Mammogram — right MLO. 53 y/o patient.
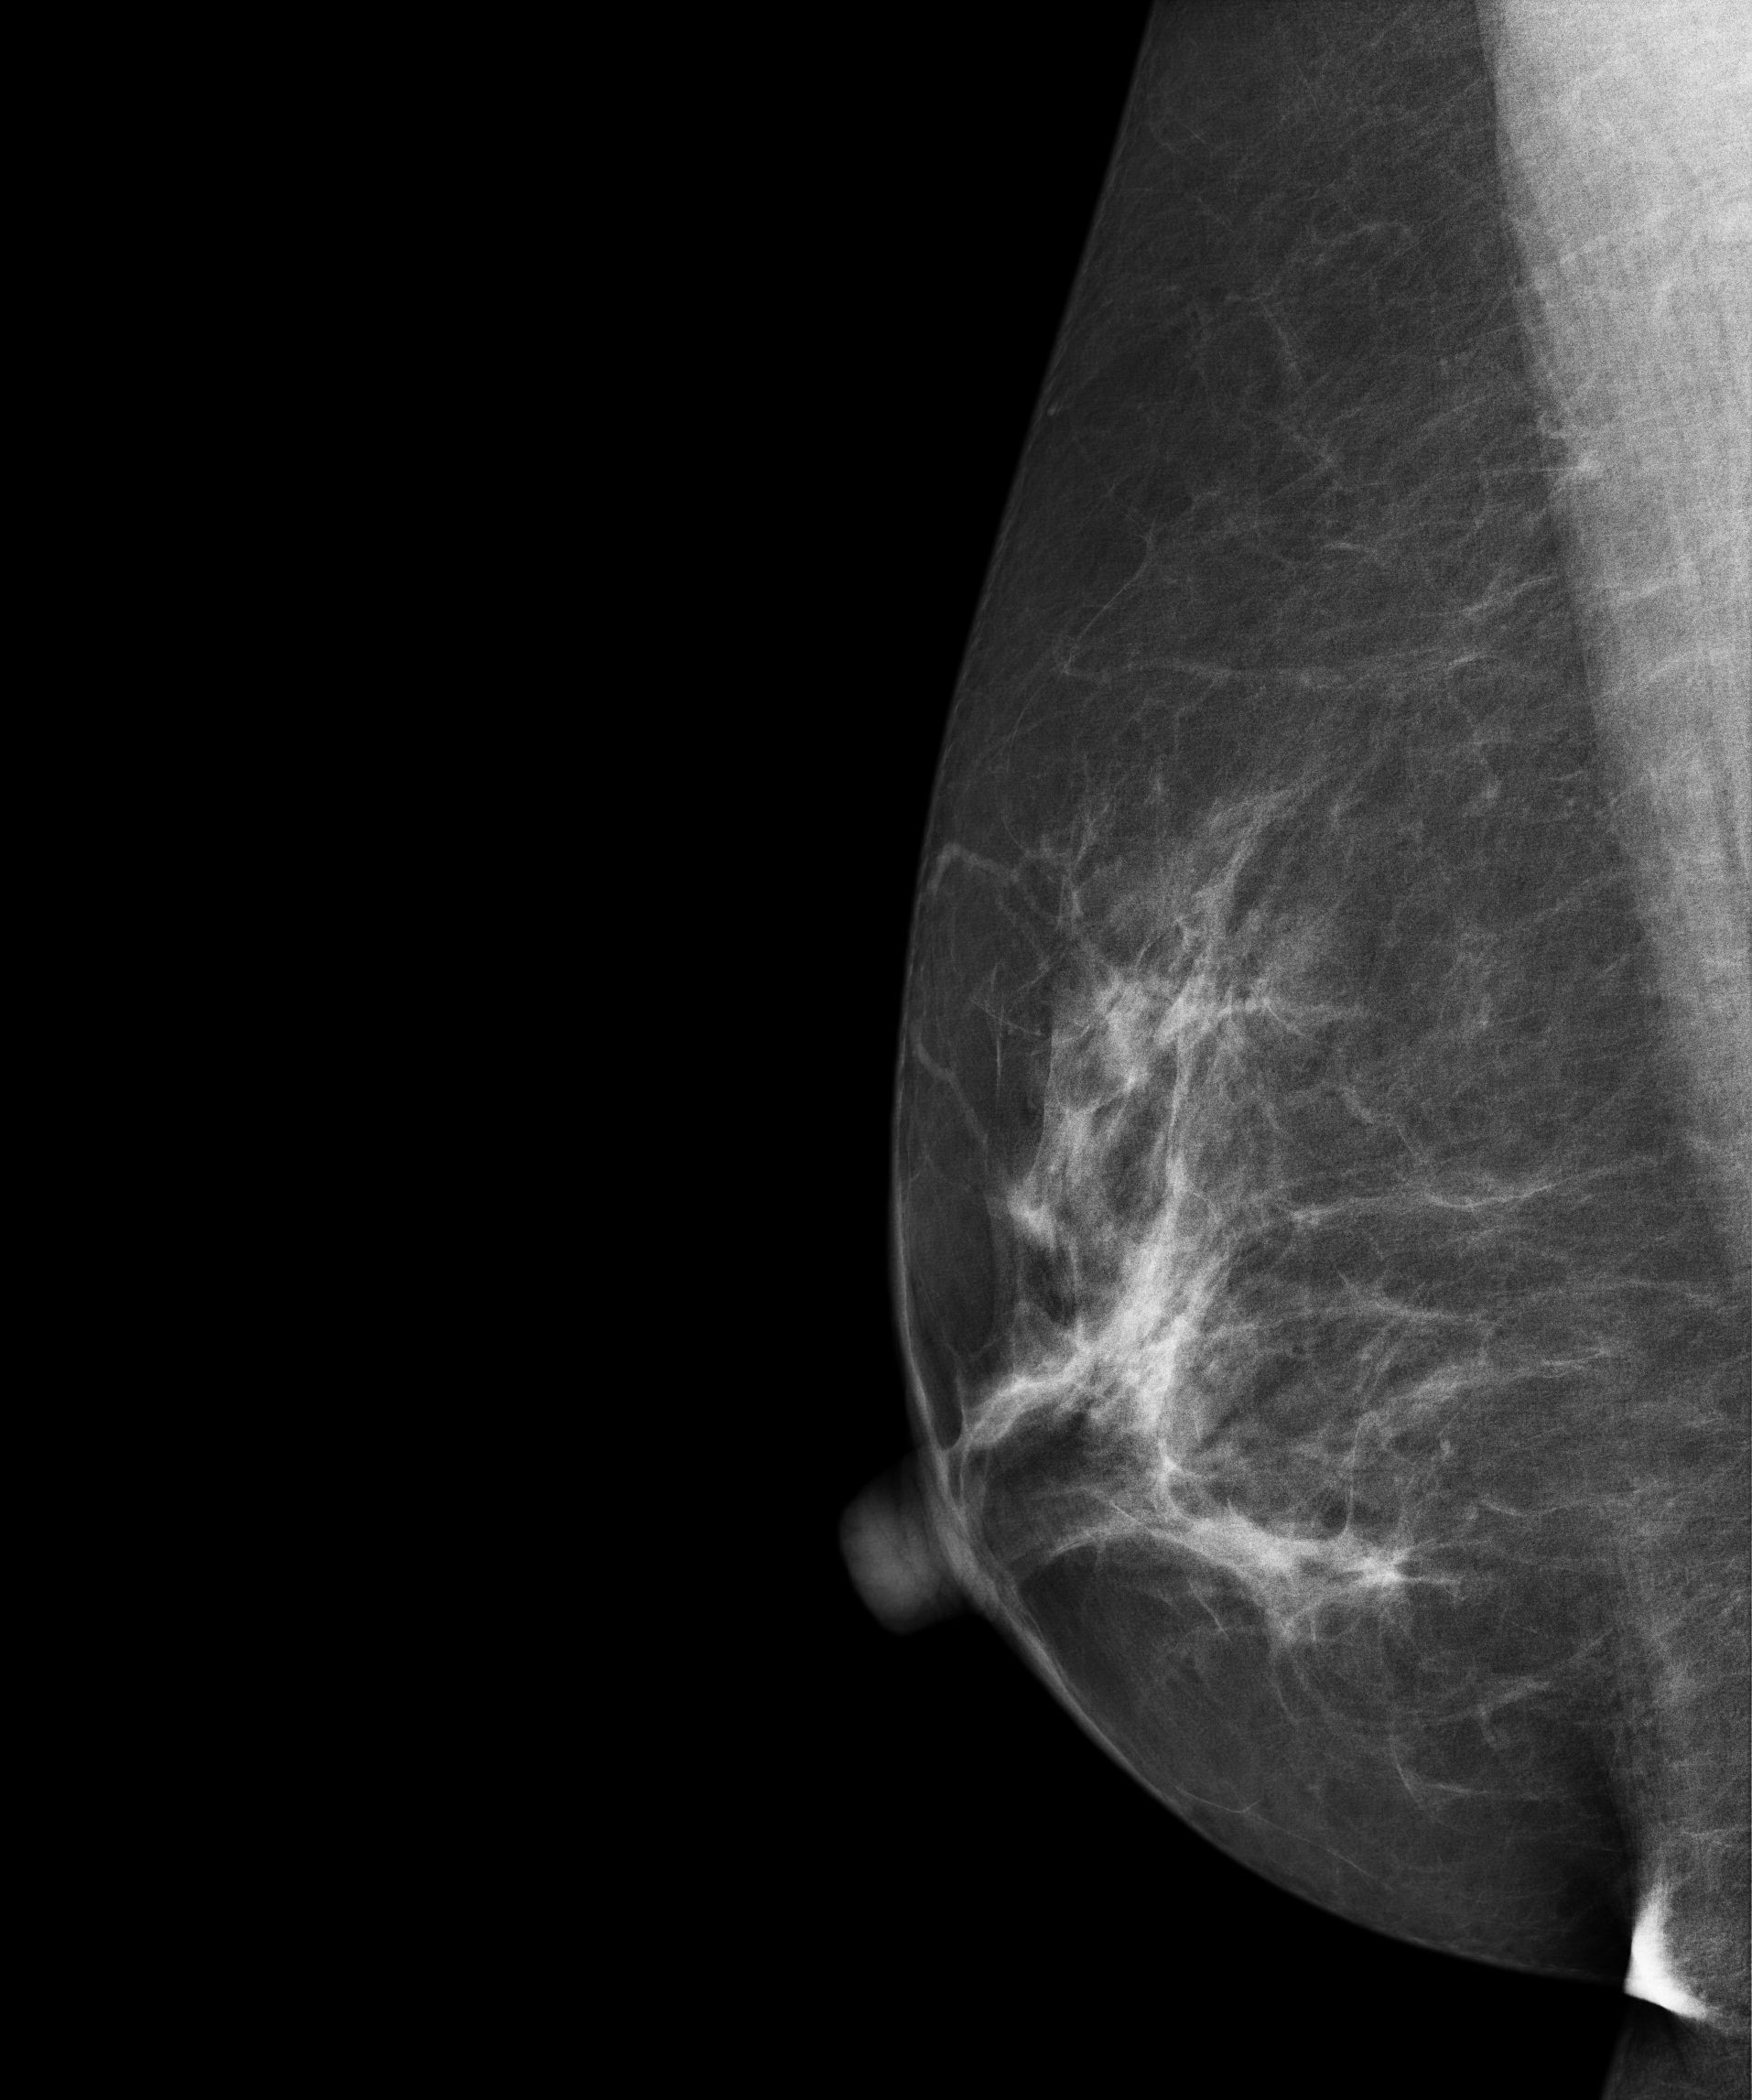
Contralateral breast — no documented abnormality on this side.